Mammogram, right breast, medio-lateral oblique view. 49-year-old patient.
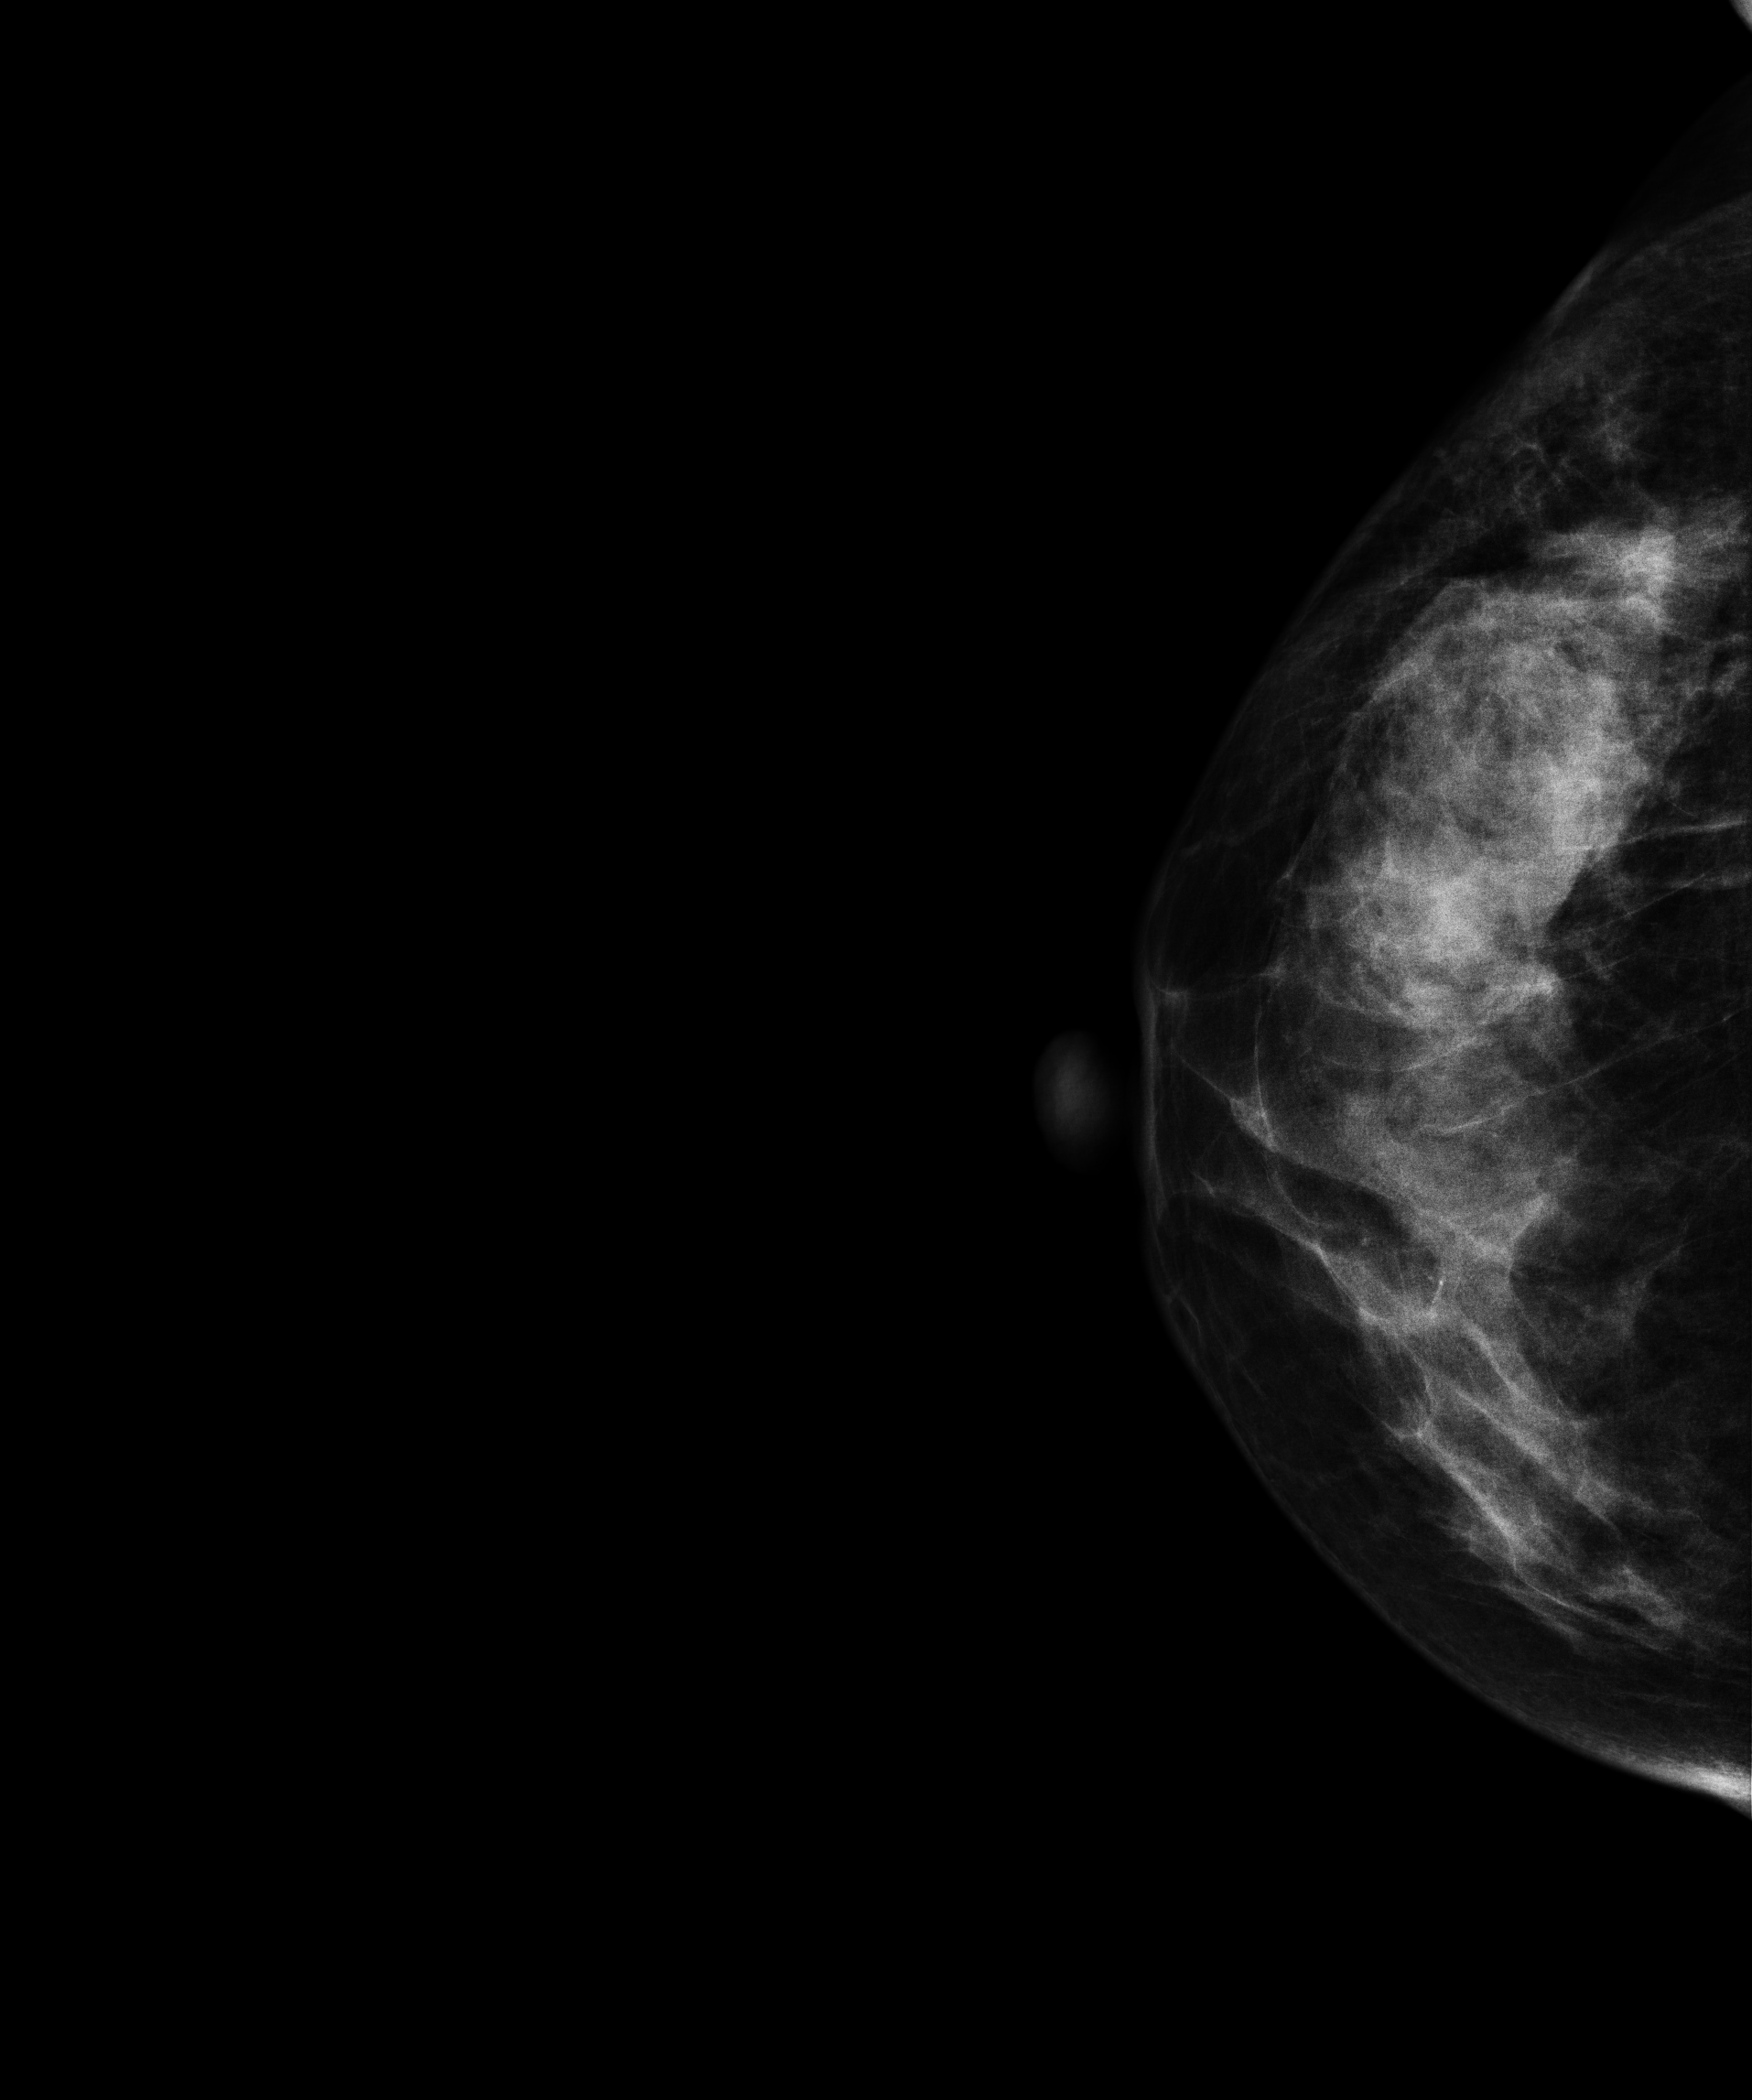
This breast has a mass, pathology-confirmed malignant. Molecular subtype: luminal B.